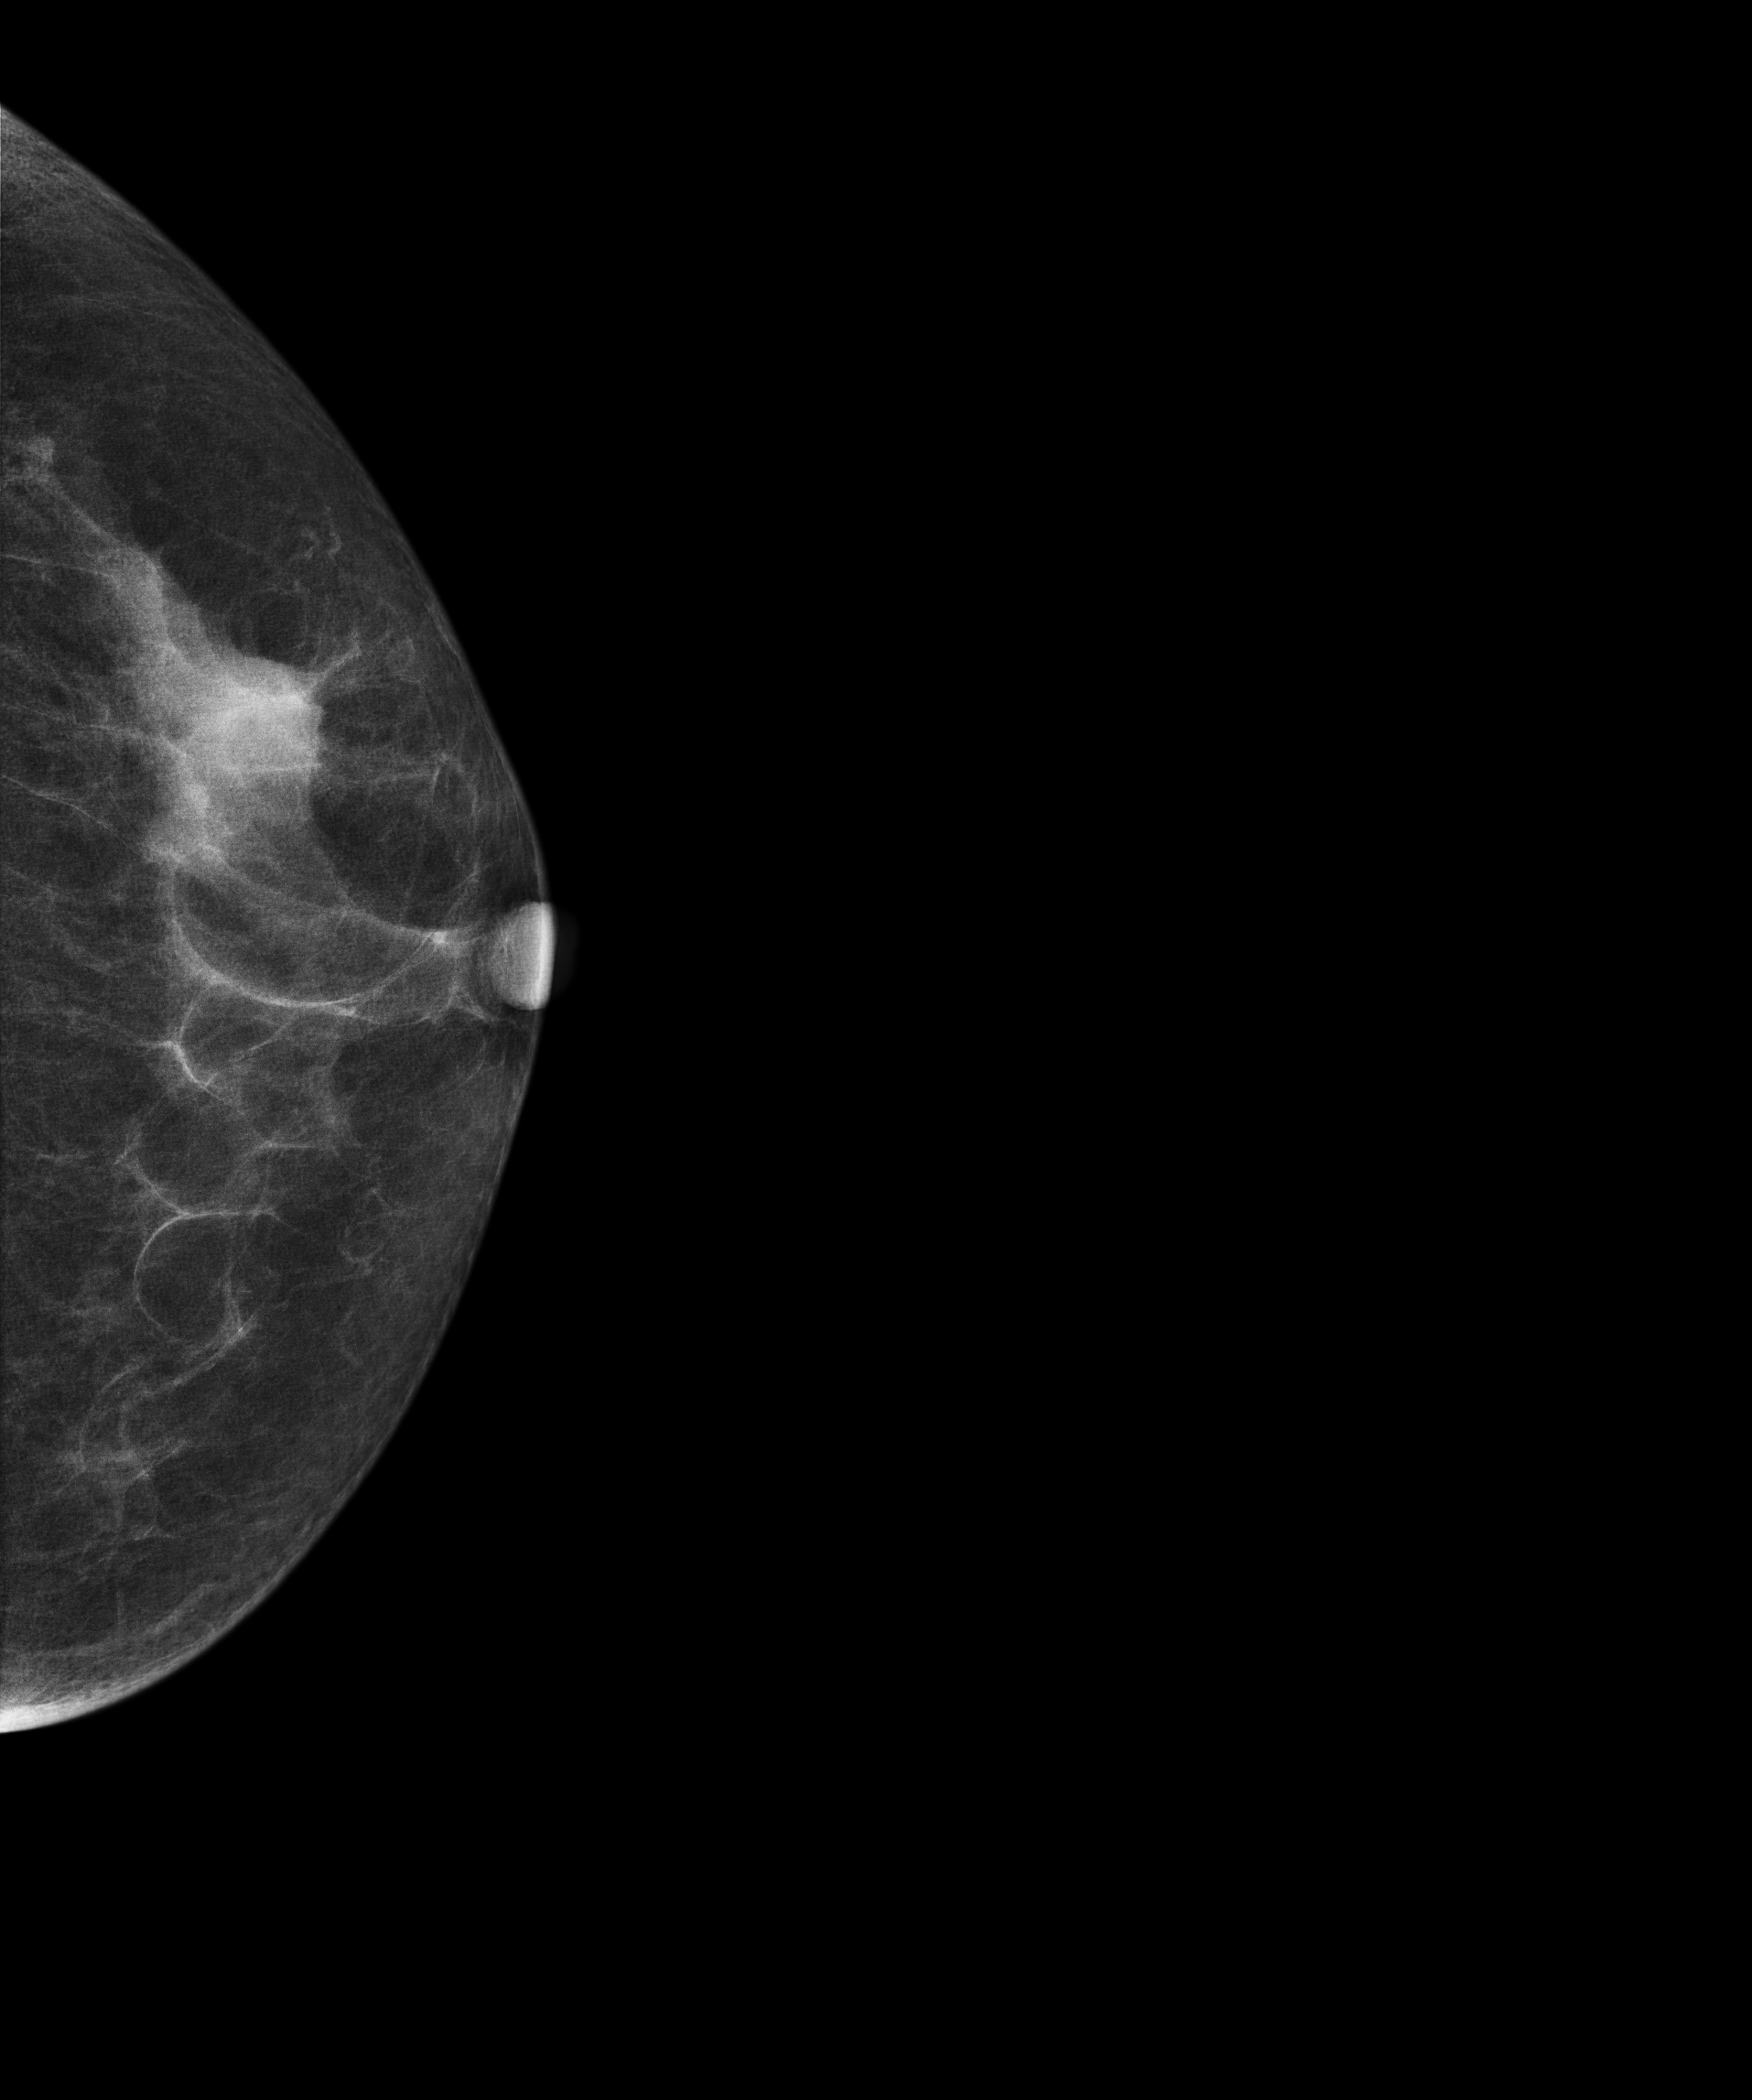
Mammogram, left breast, cranio-caudal view. Patient age 75.
This breast has a mass, biopsy-confirmed malignant. Molecular subtype: triple-negative.